Left-breast mammogram, MLO. 59-year-old patient.
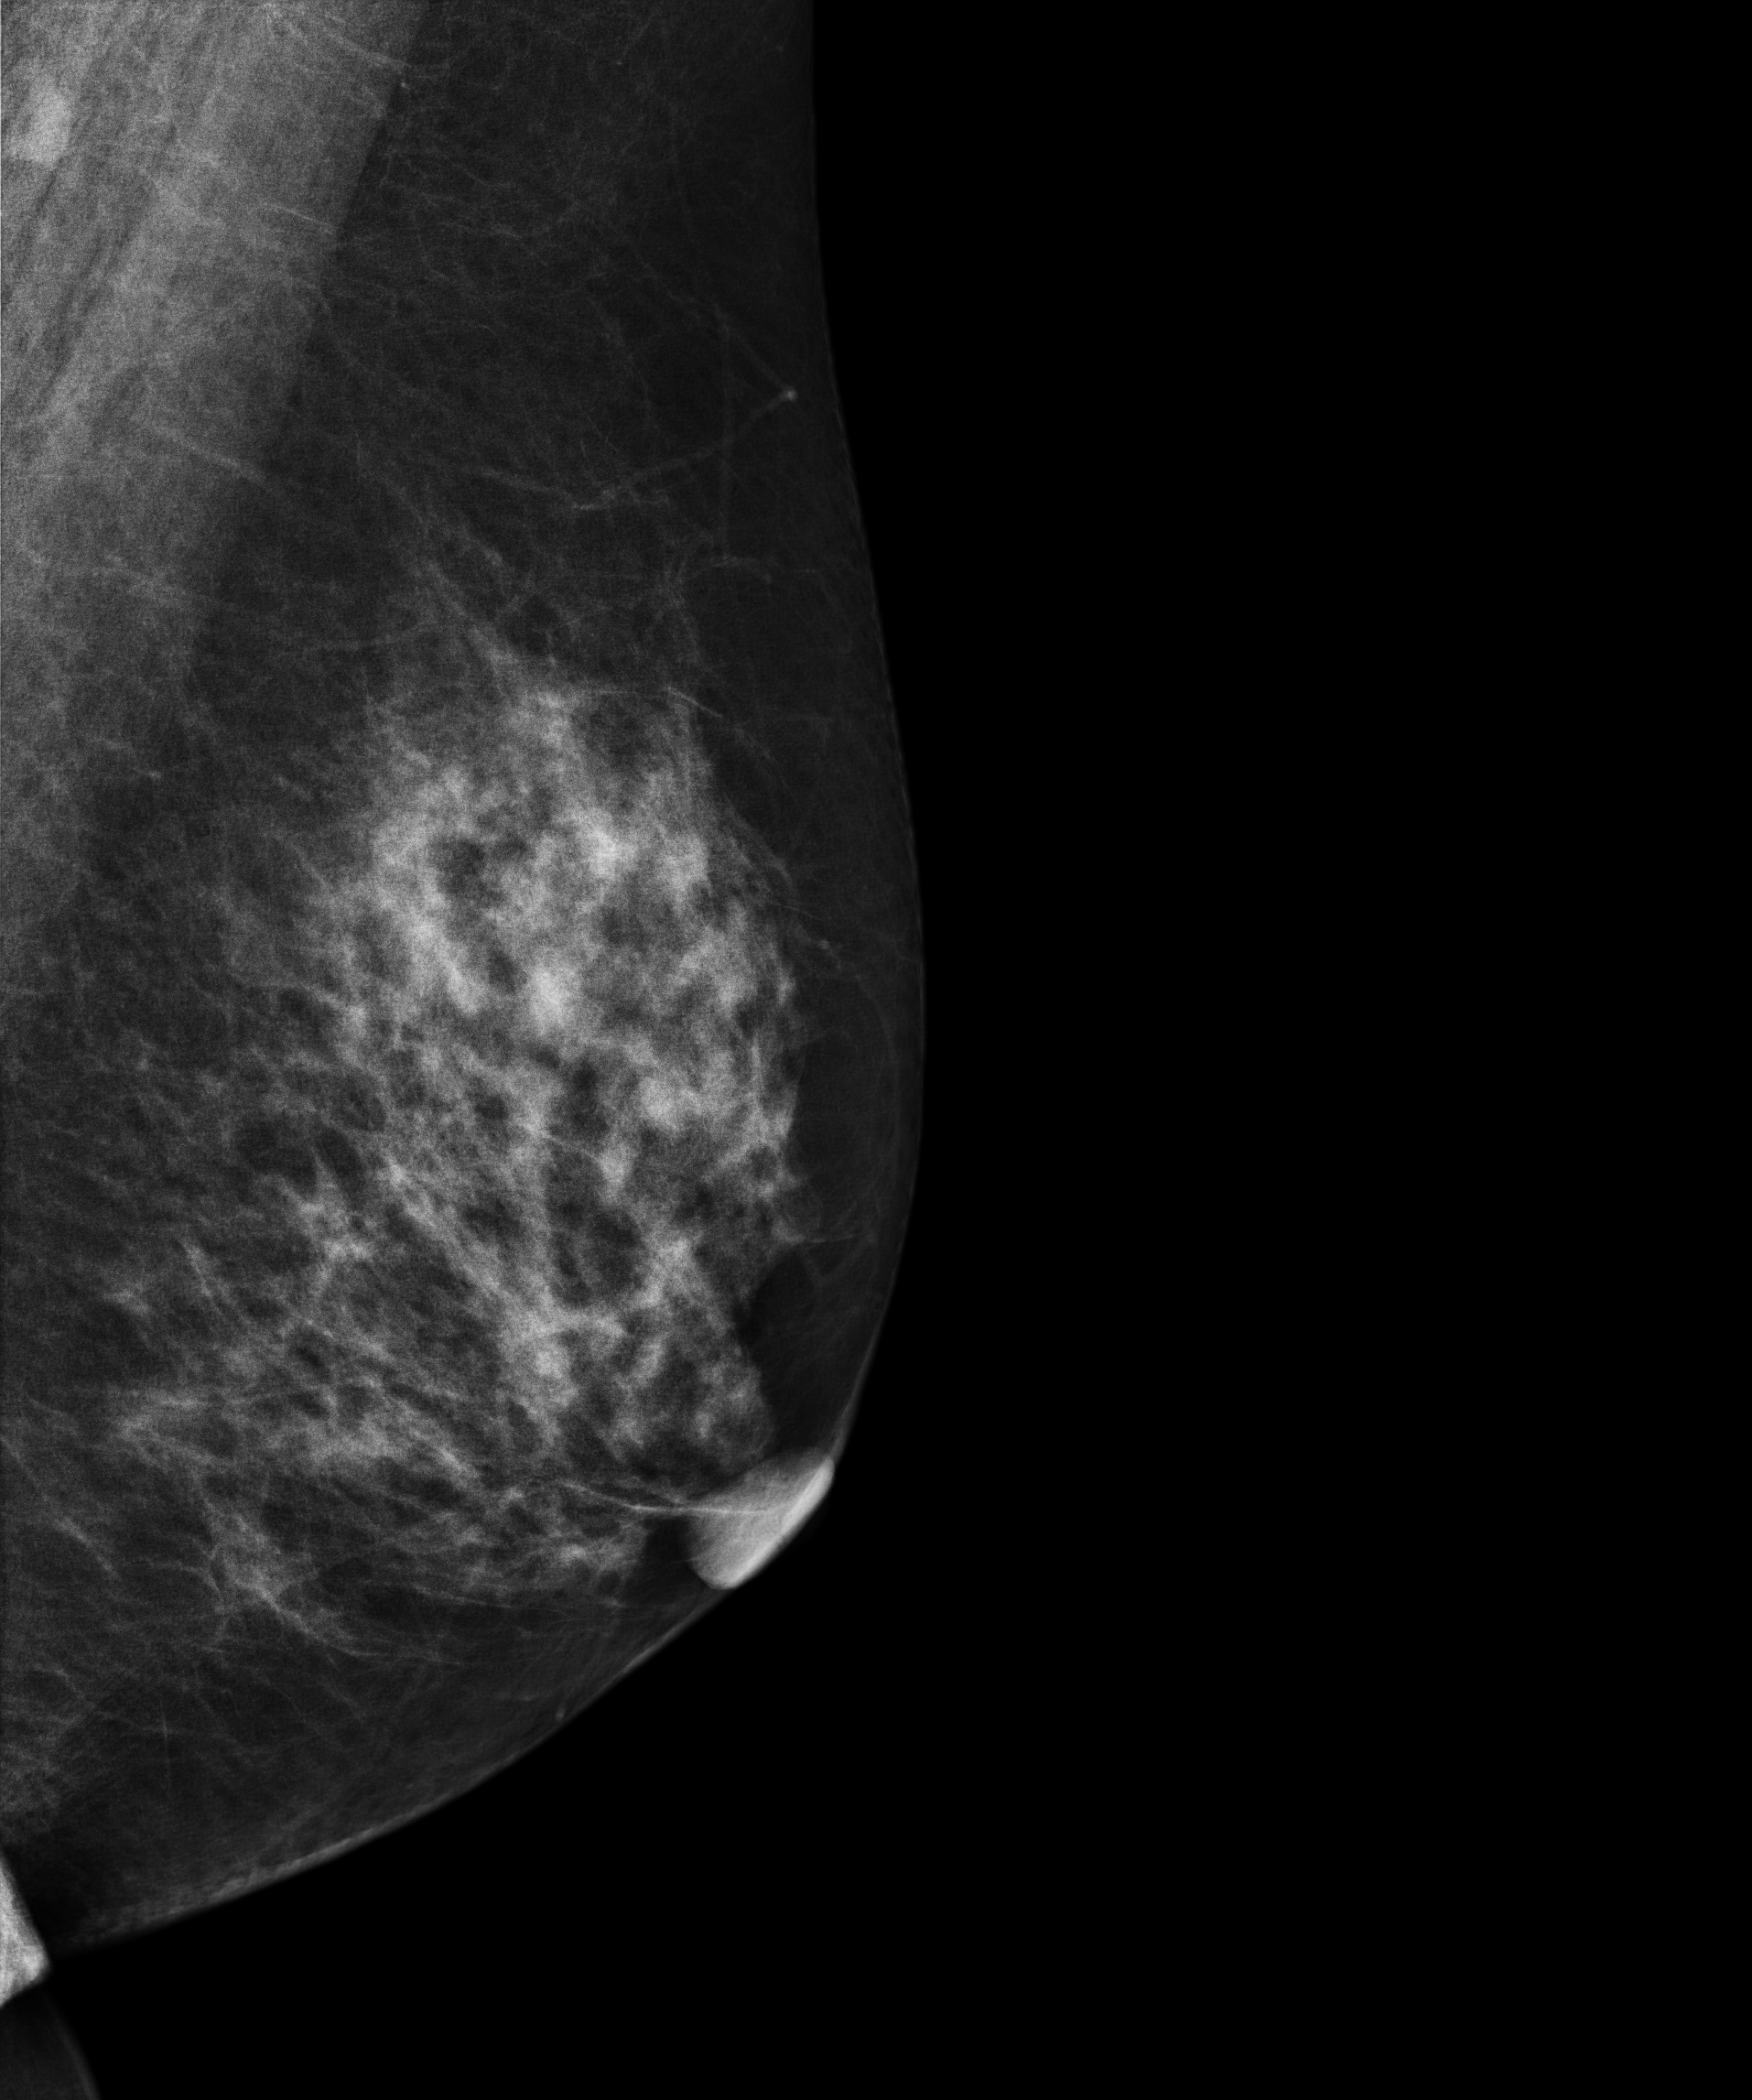
Contralateral breast — no documented abnormality on this side.